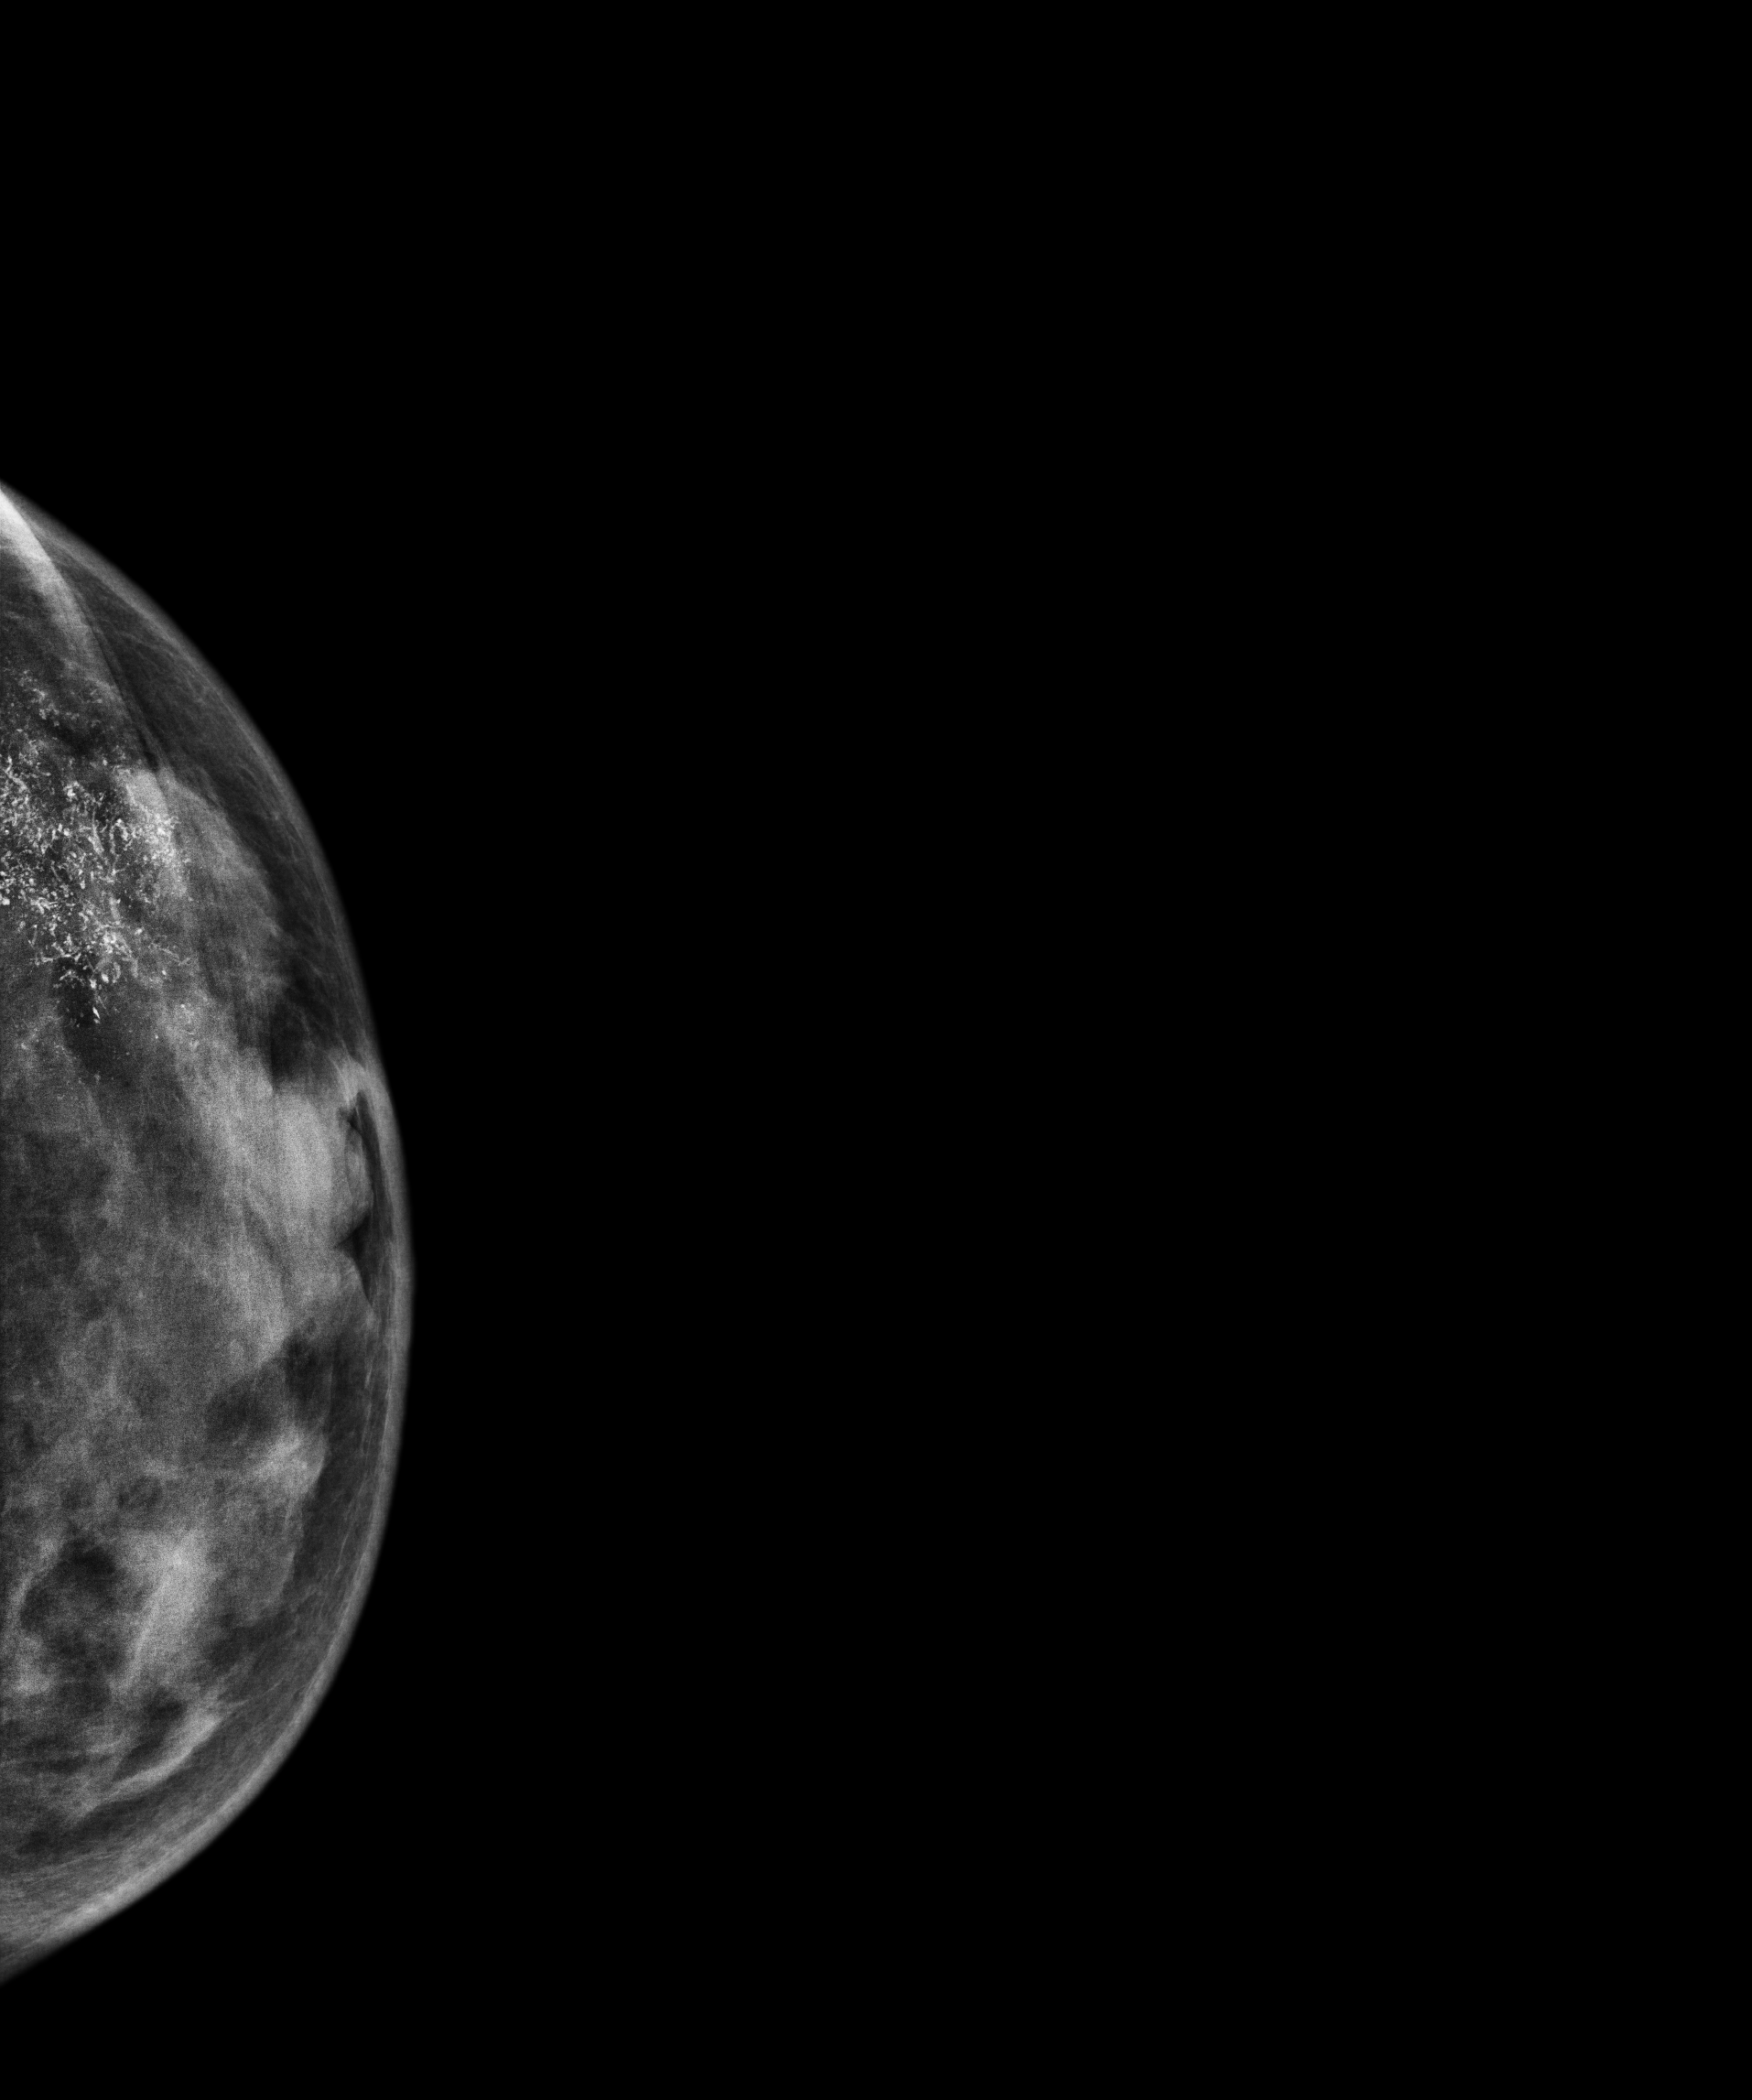
Digital mammography. Left breast, cranio-caudal projection. 44 y/o patient.
This breast has calcifications, biopsy-confirmed malignant. Molecular subtype: luminal B.